Cranio-caudal mammogram of the left breast. 32 y/o patient.
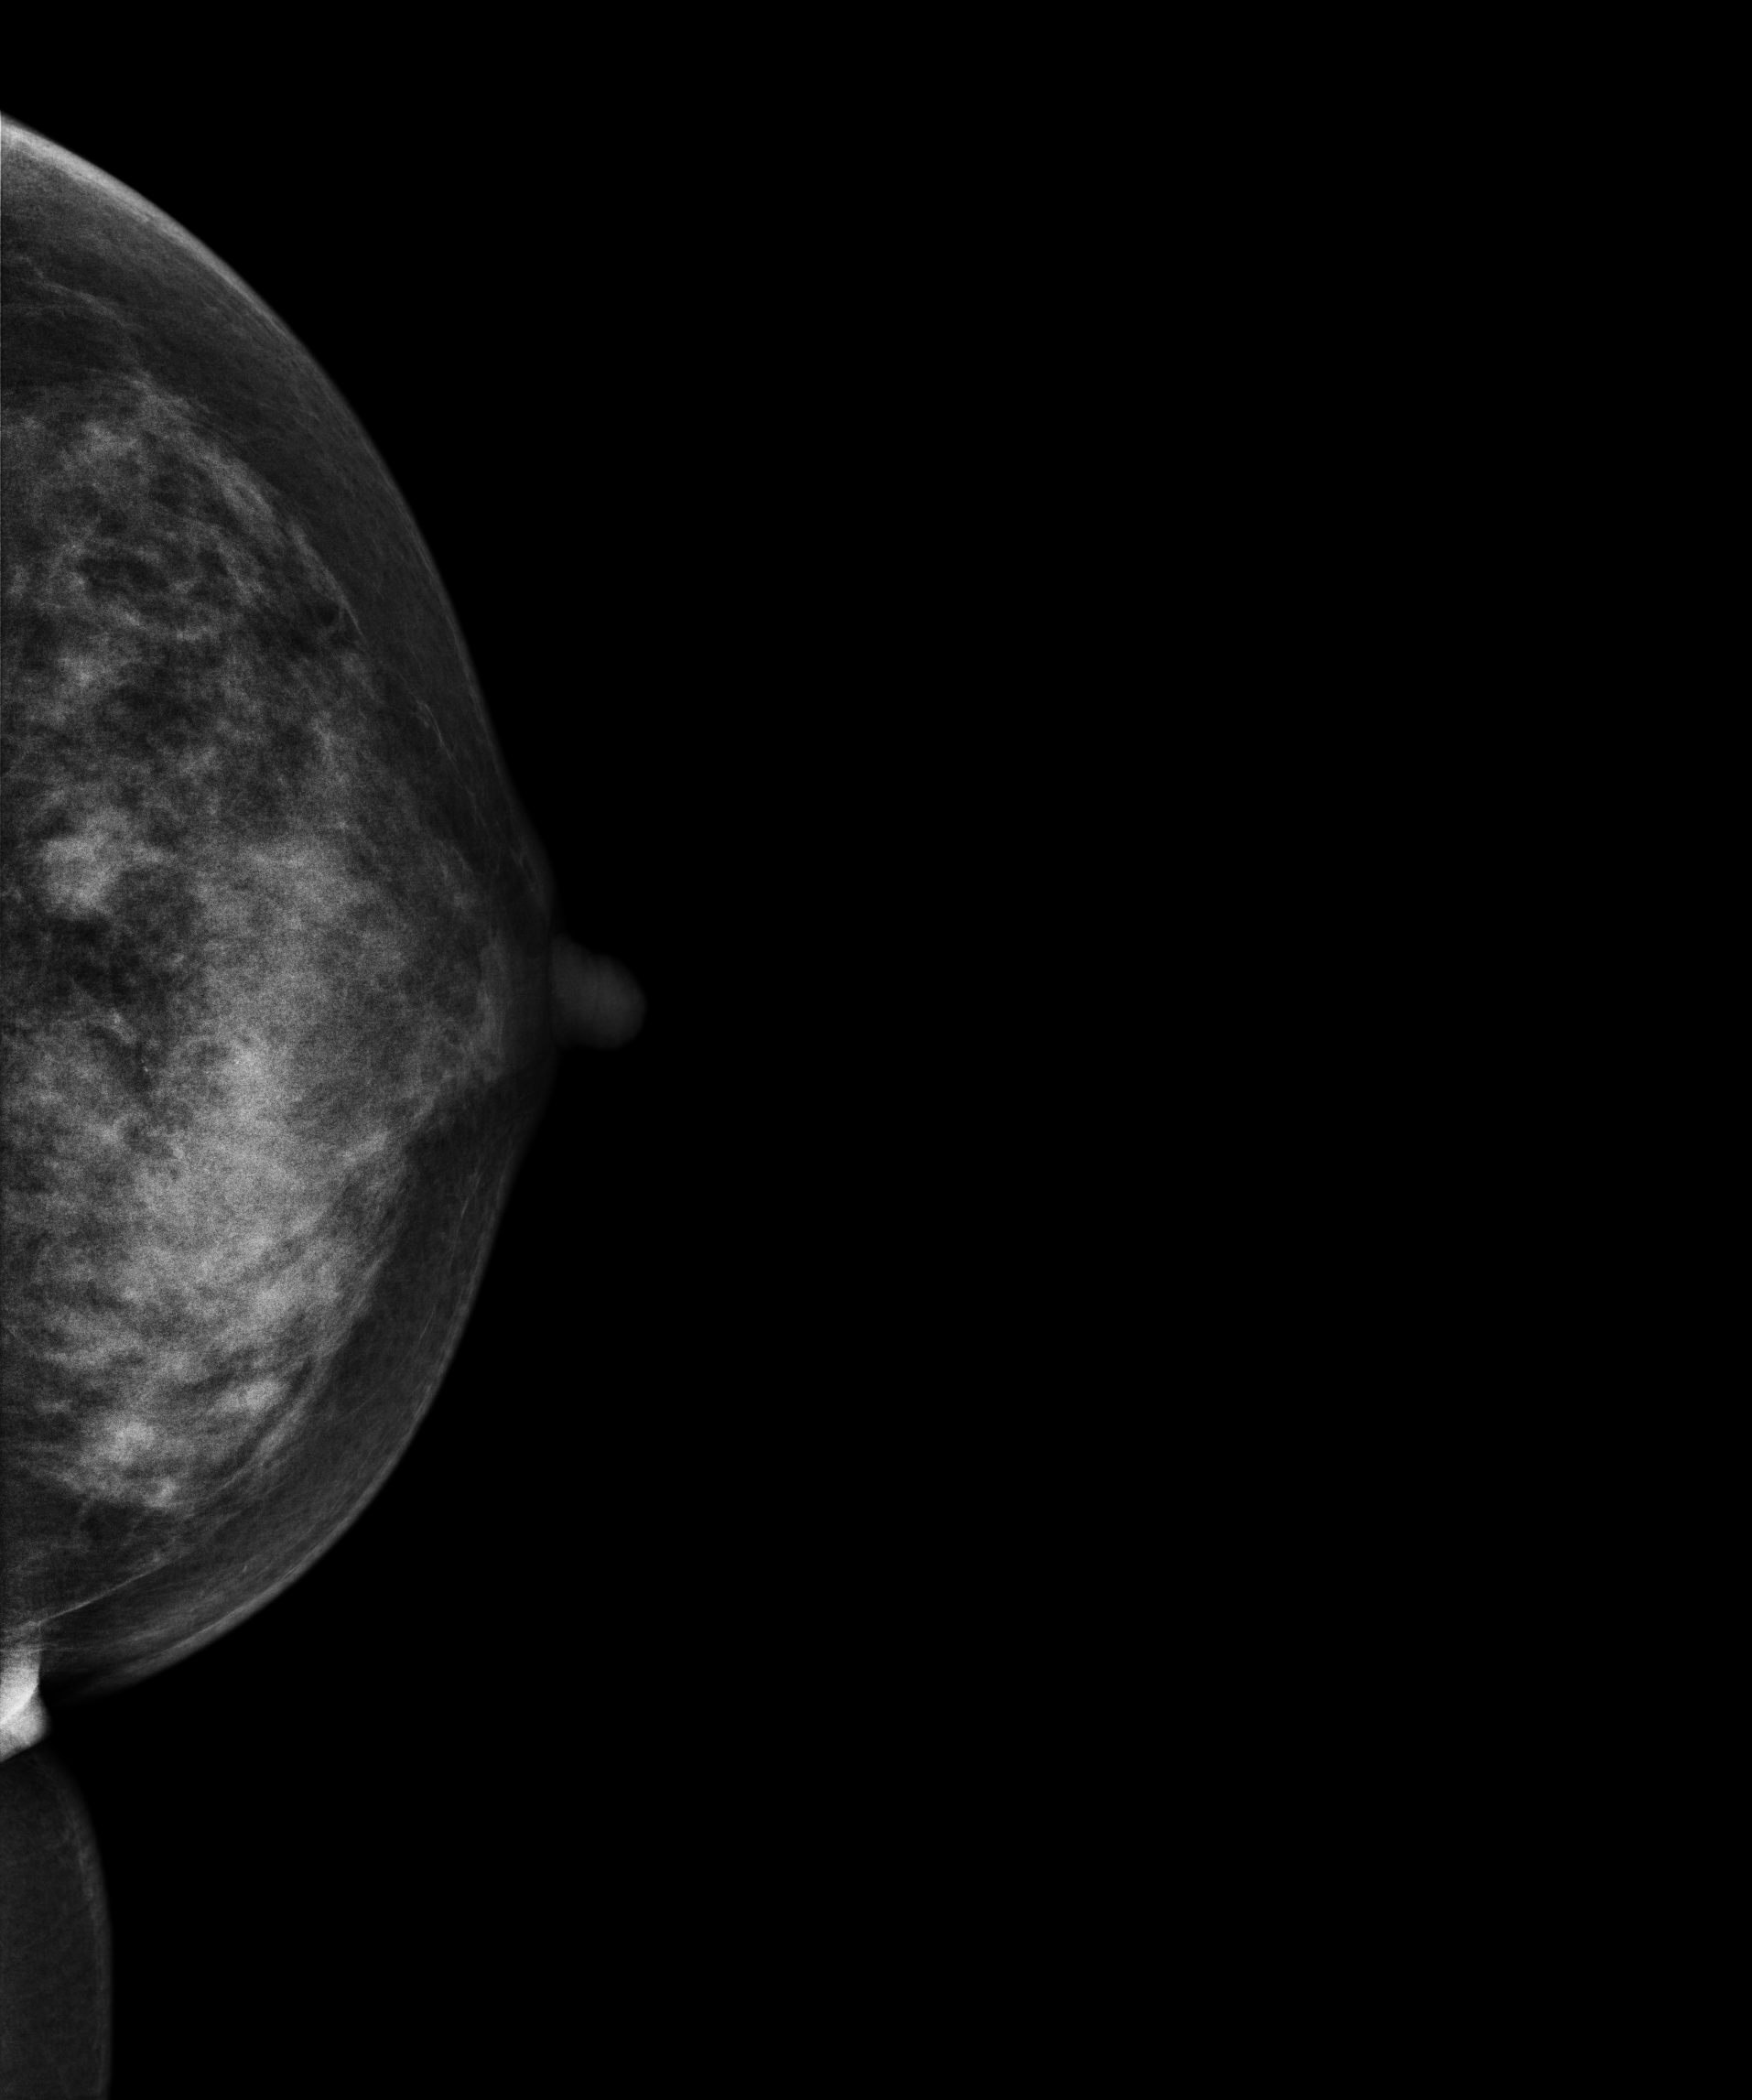
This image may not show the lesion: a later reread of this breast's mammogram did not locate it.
This breast has a mass, pathology-confirmed malignant. Molecular subtype: HER2-enriched.